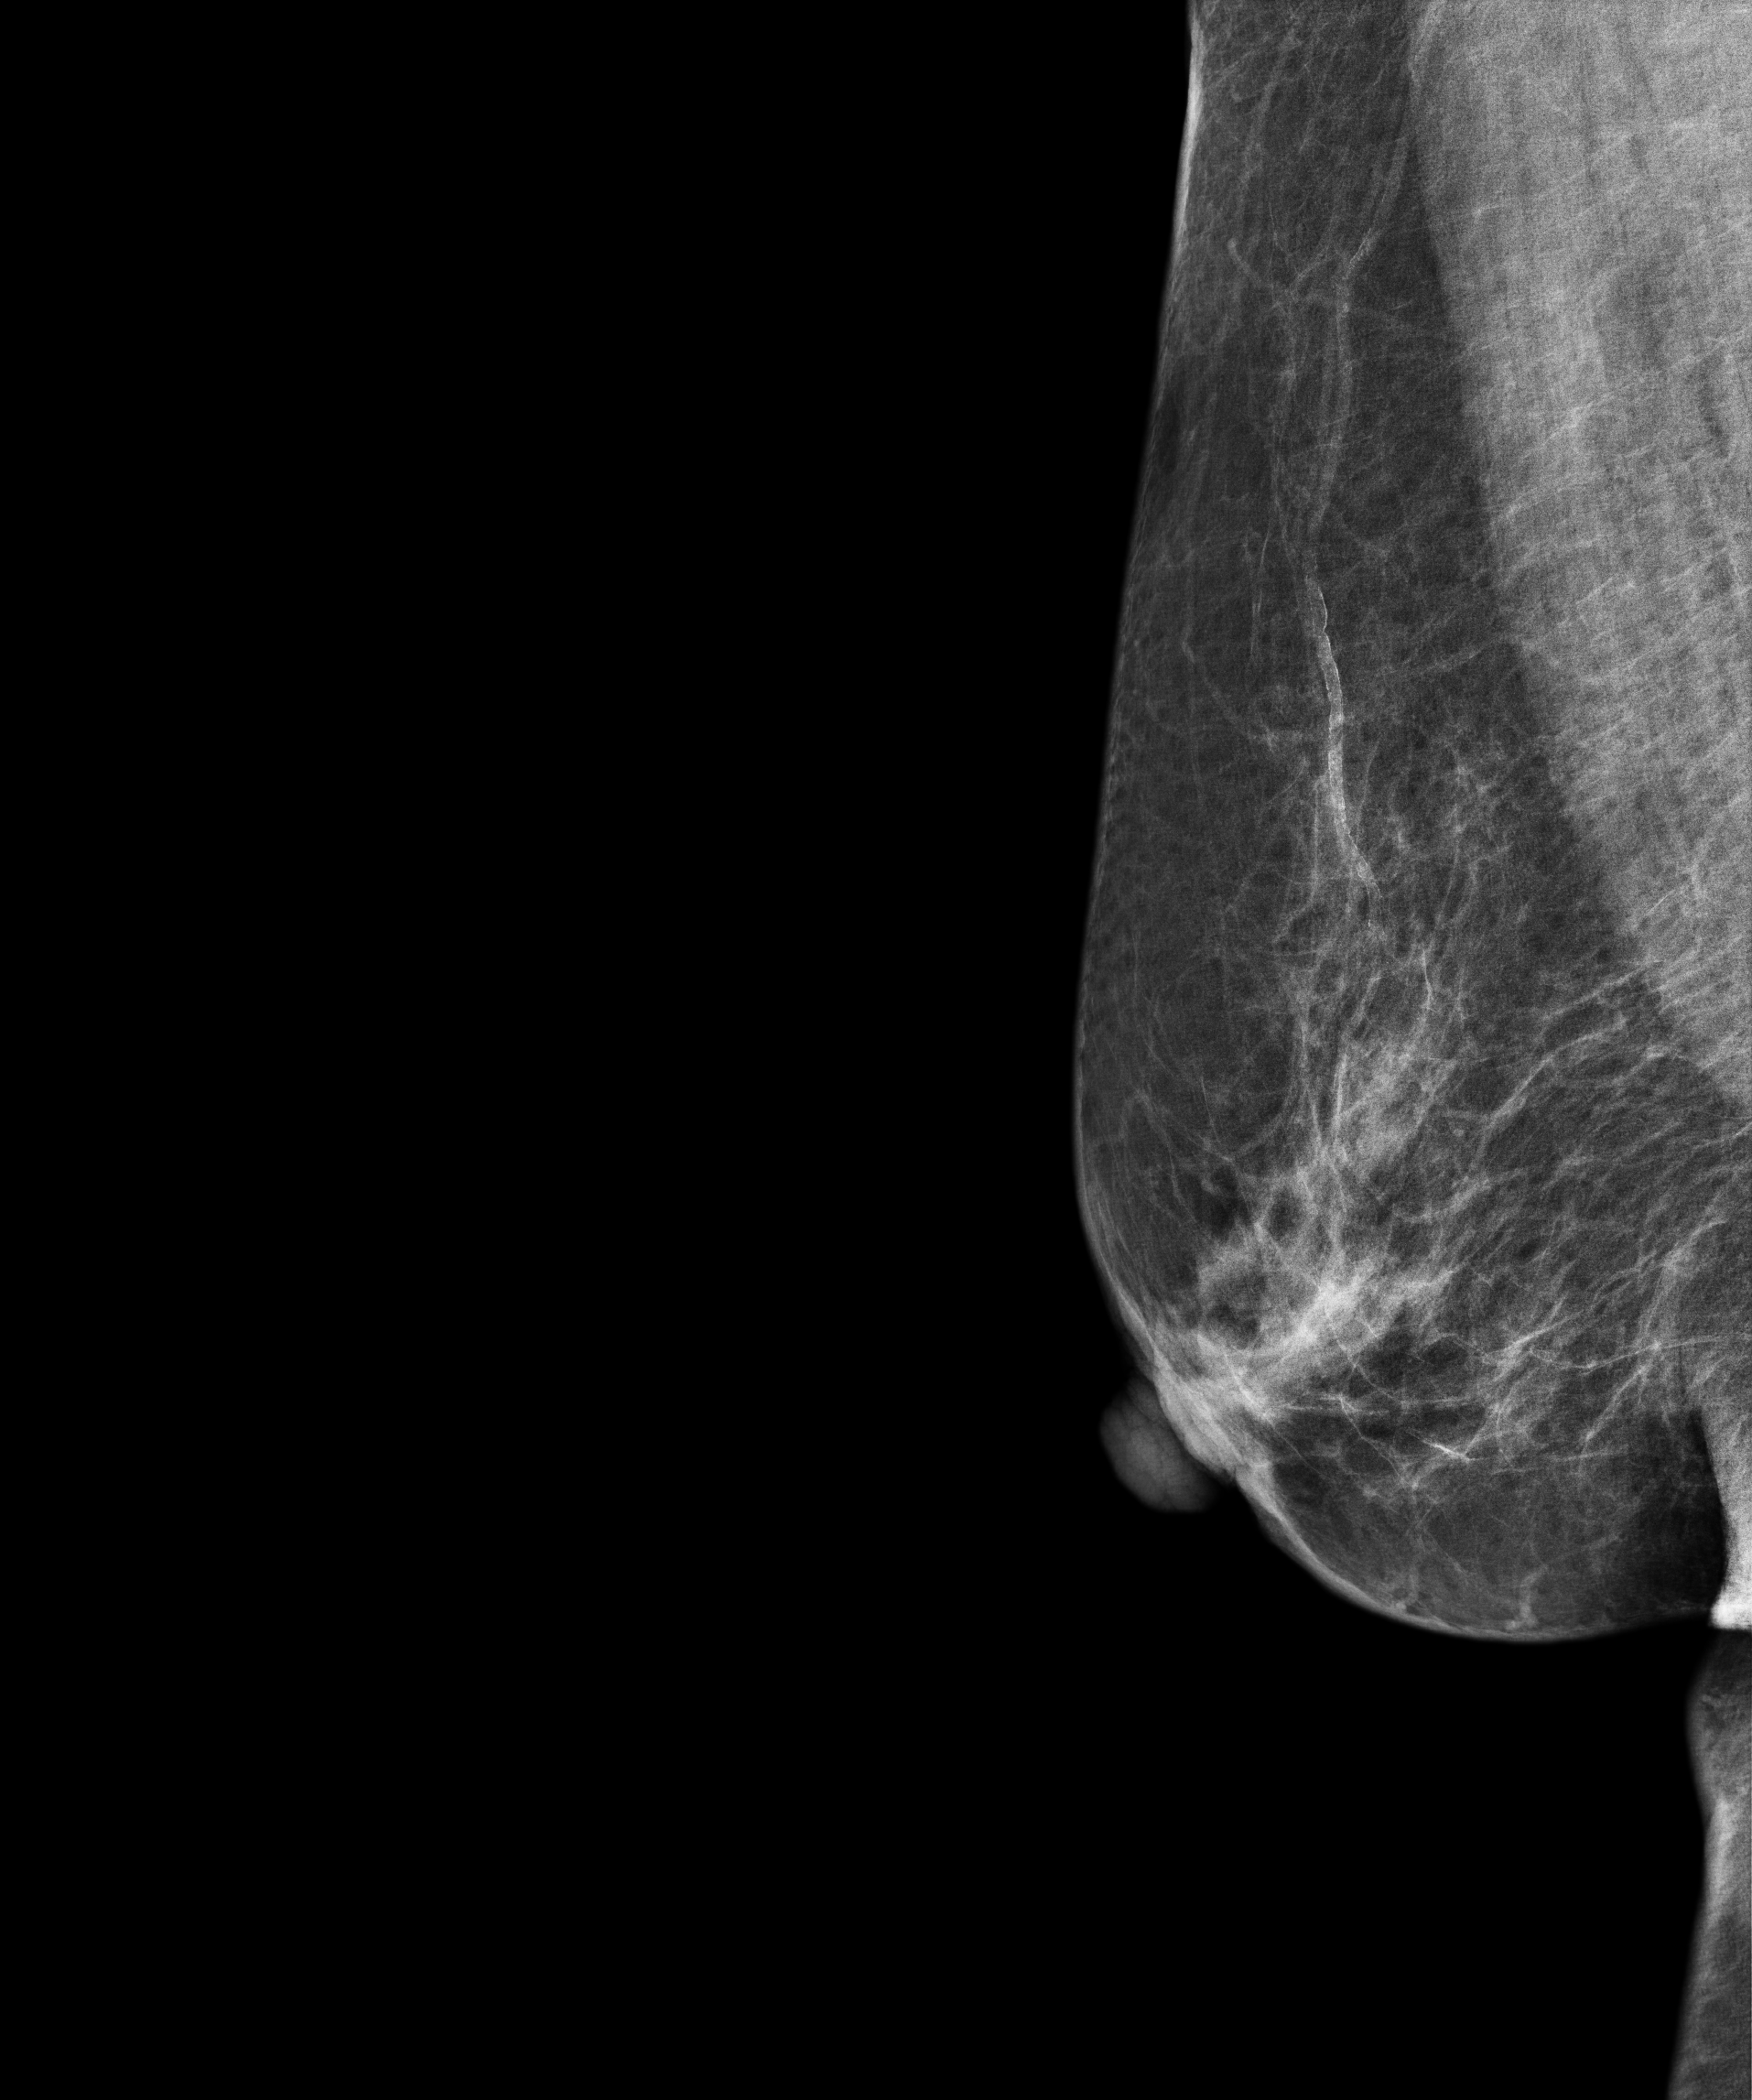
Right-breast mammogram, MLO. 69 y/o patient.
Contralateral breast — no documented abnormality on this side.